Digital mammography. Right breast, CC projection. 47 y/o patient.
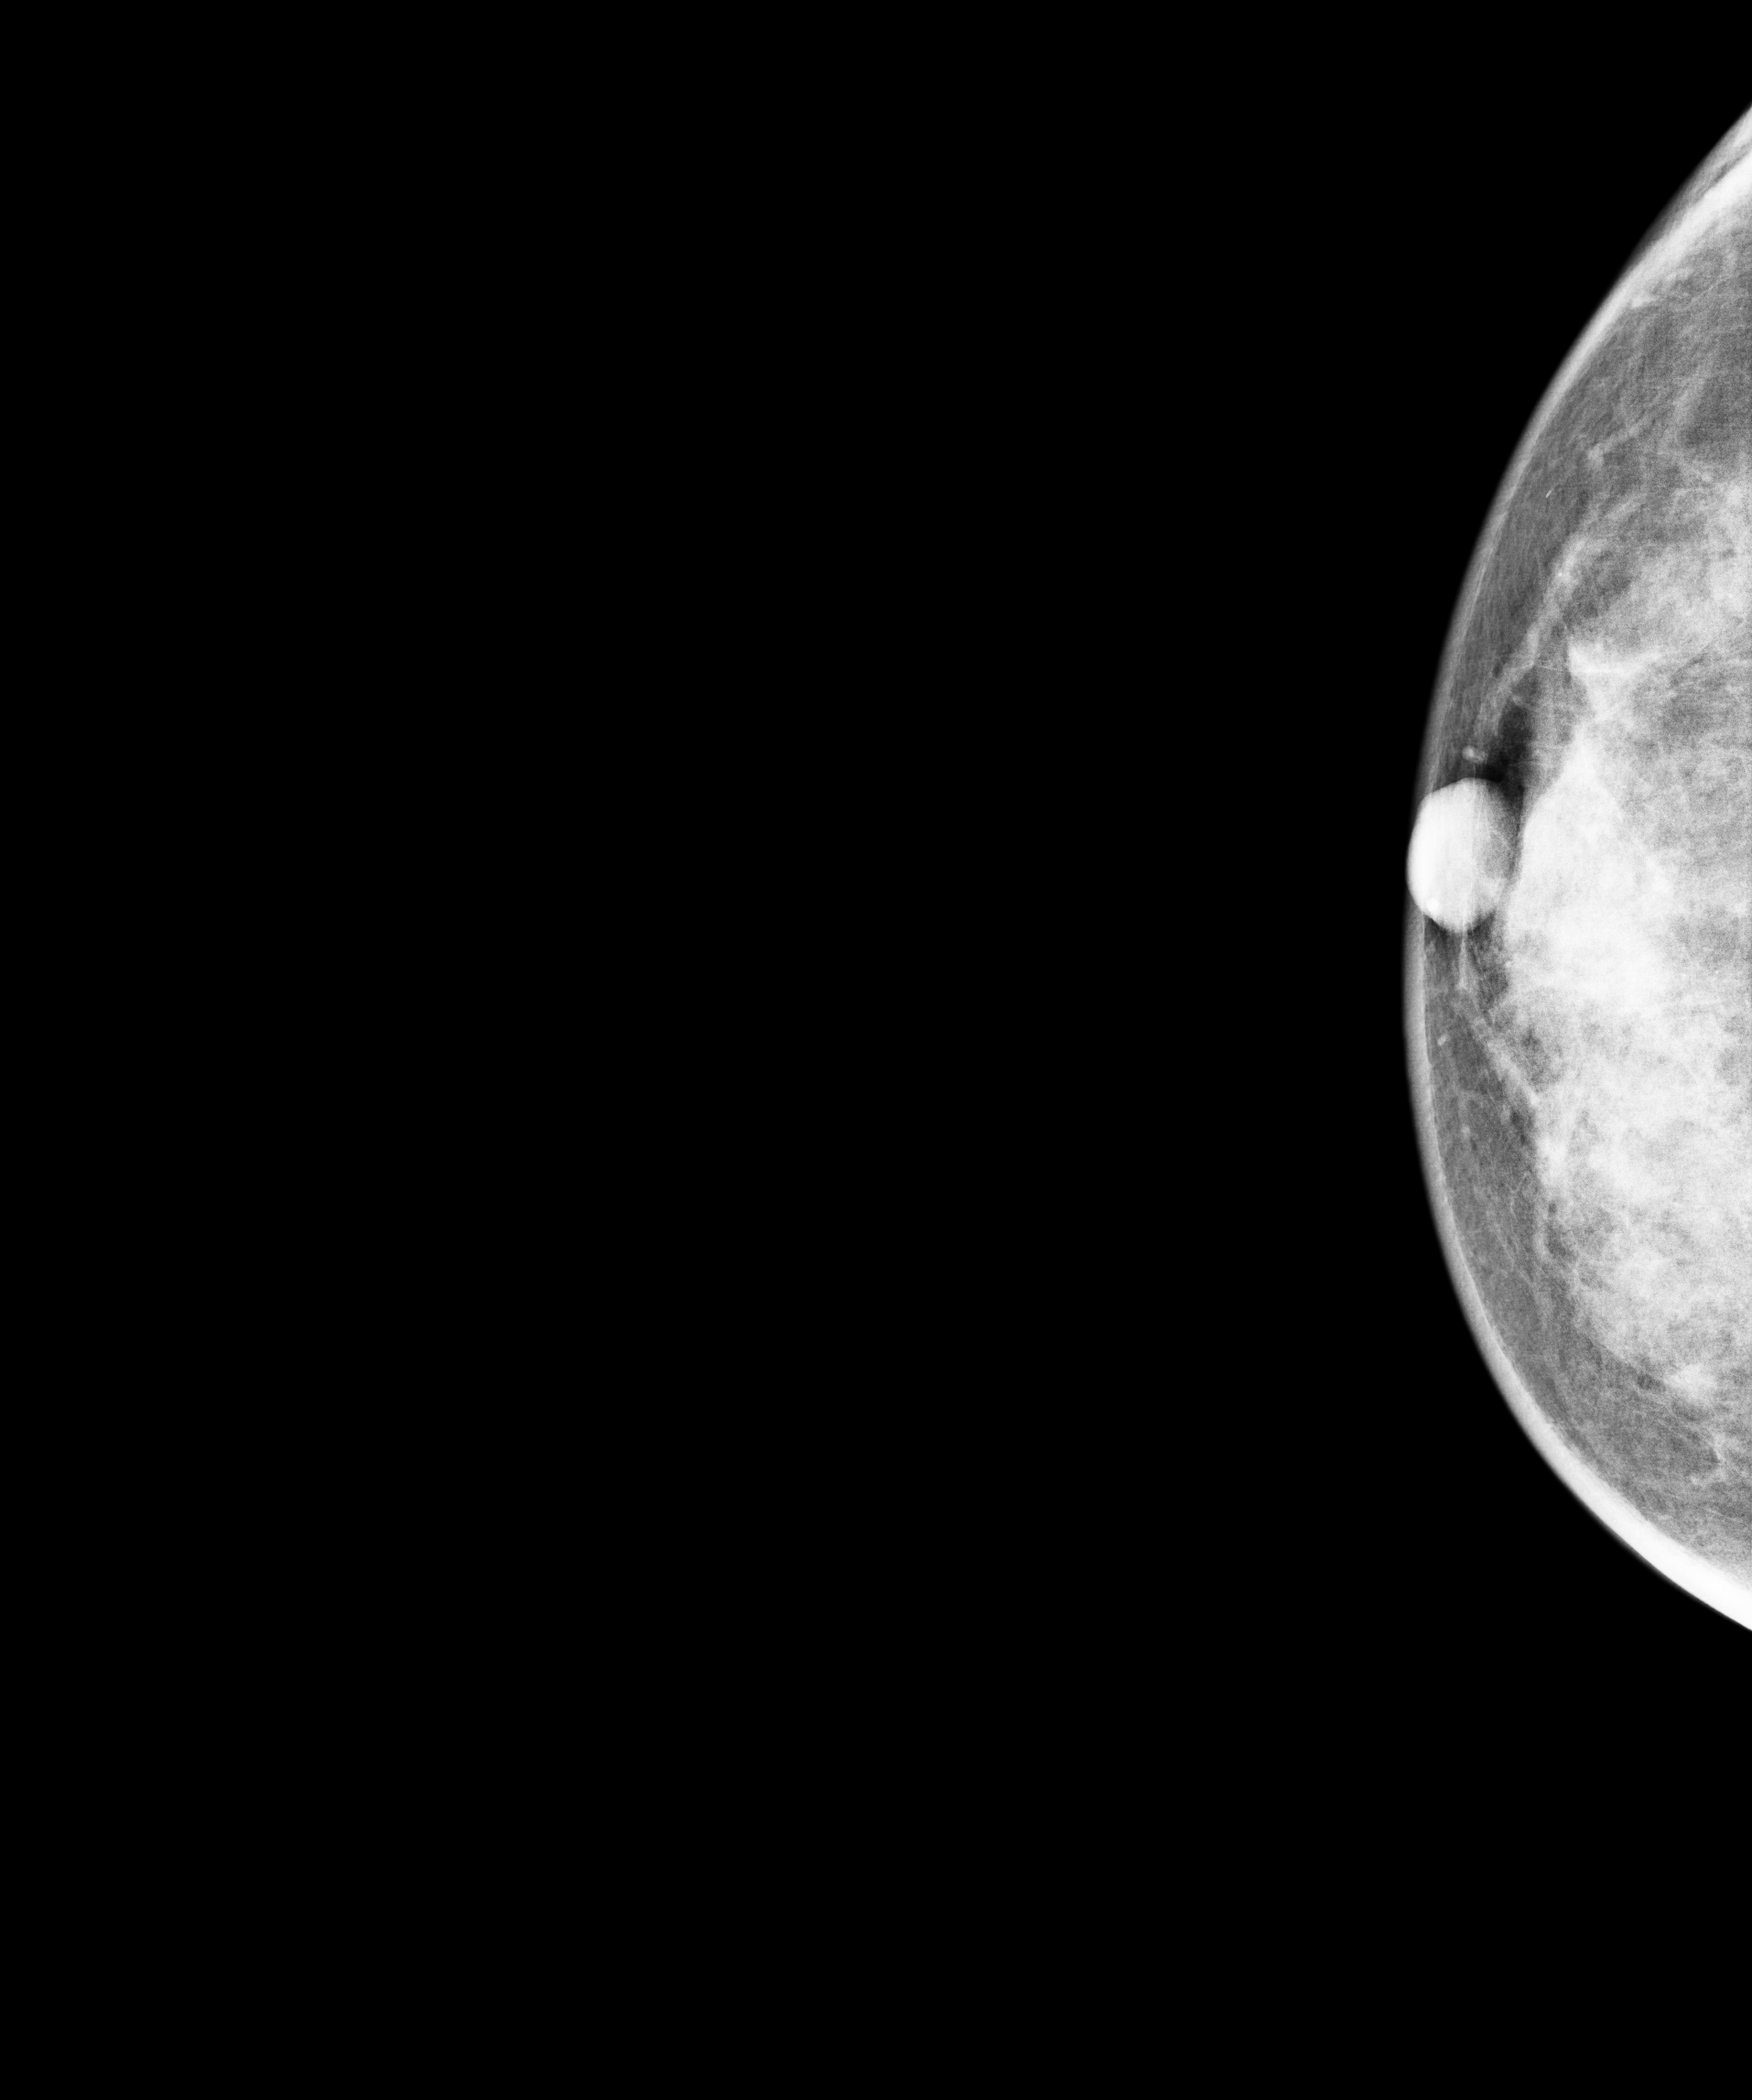
Contralateral breast — no documented abnormality on this side.